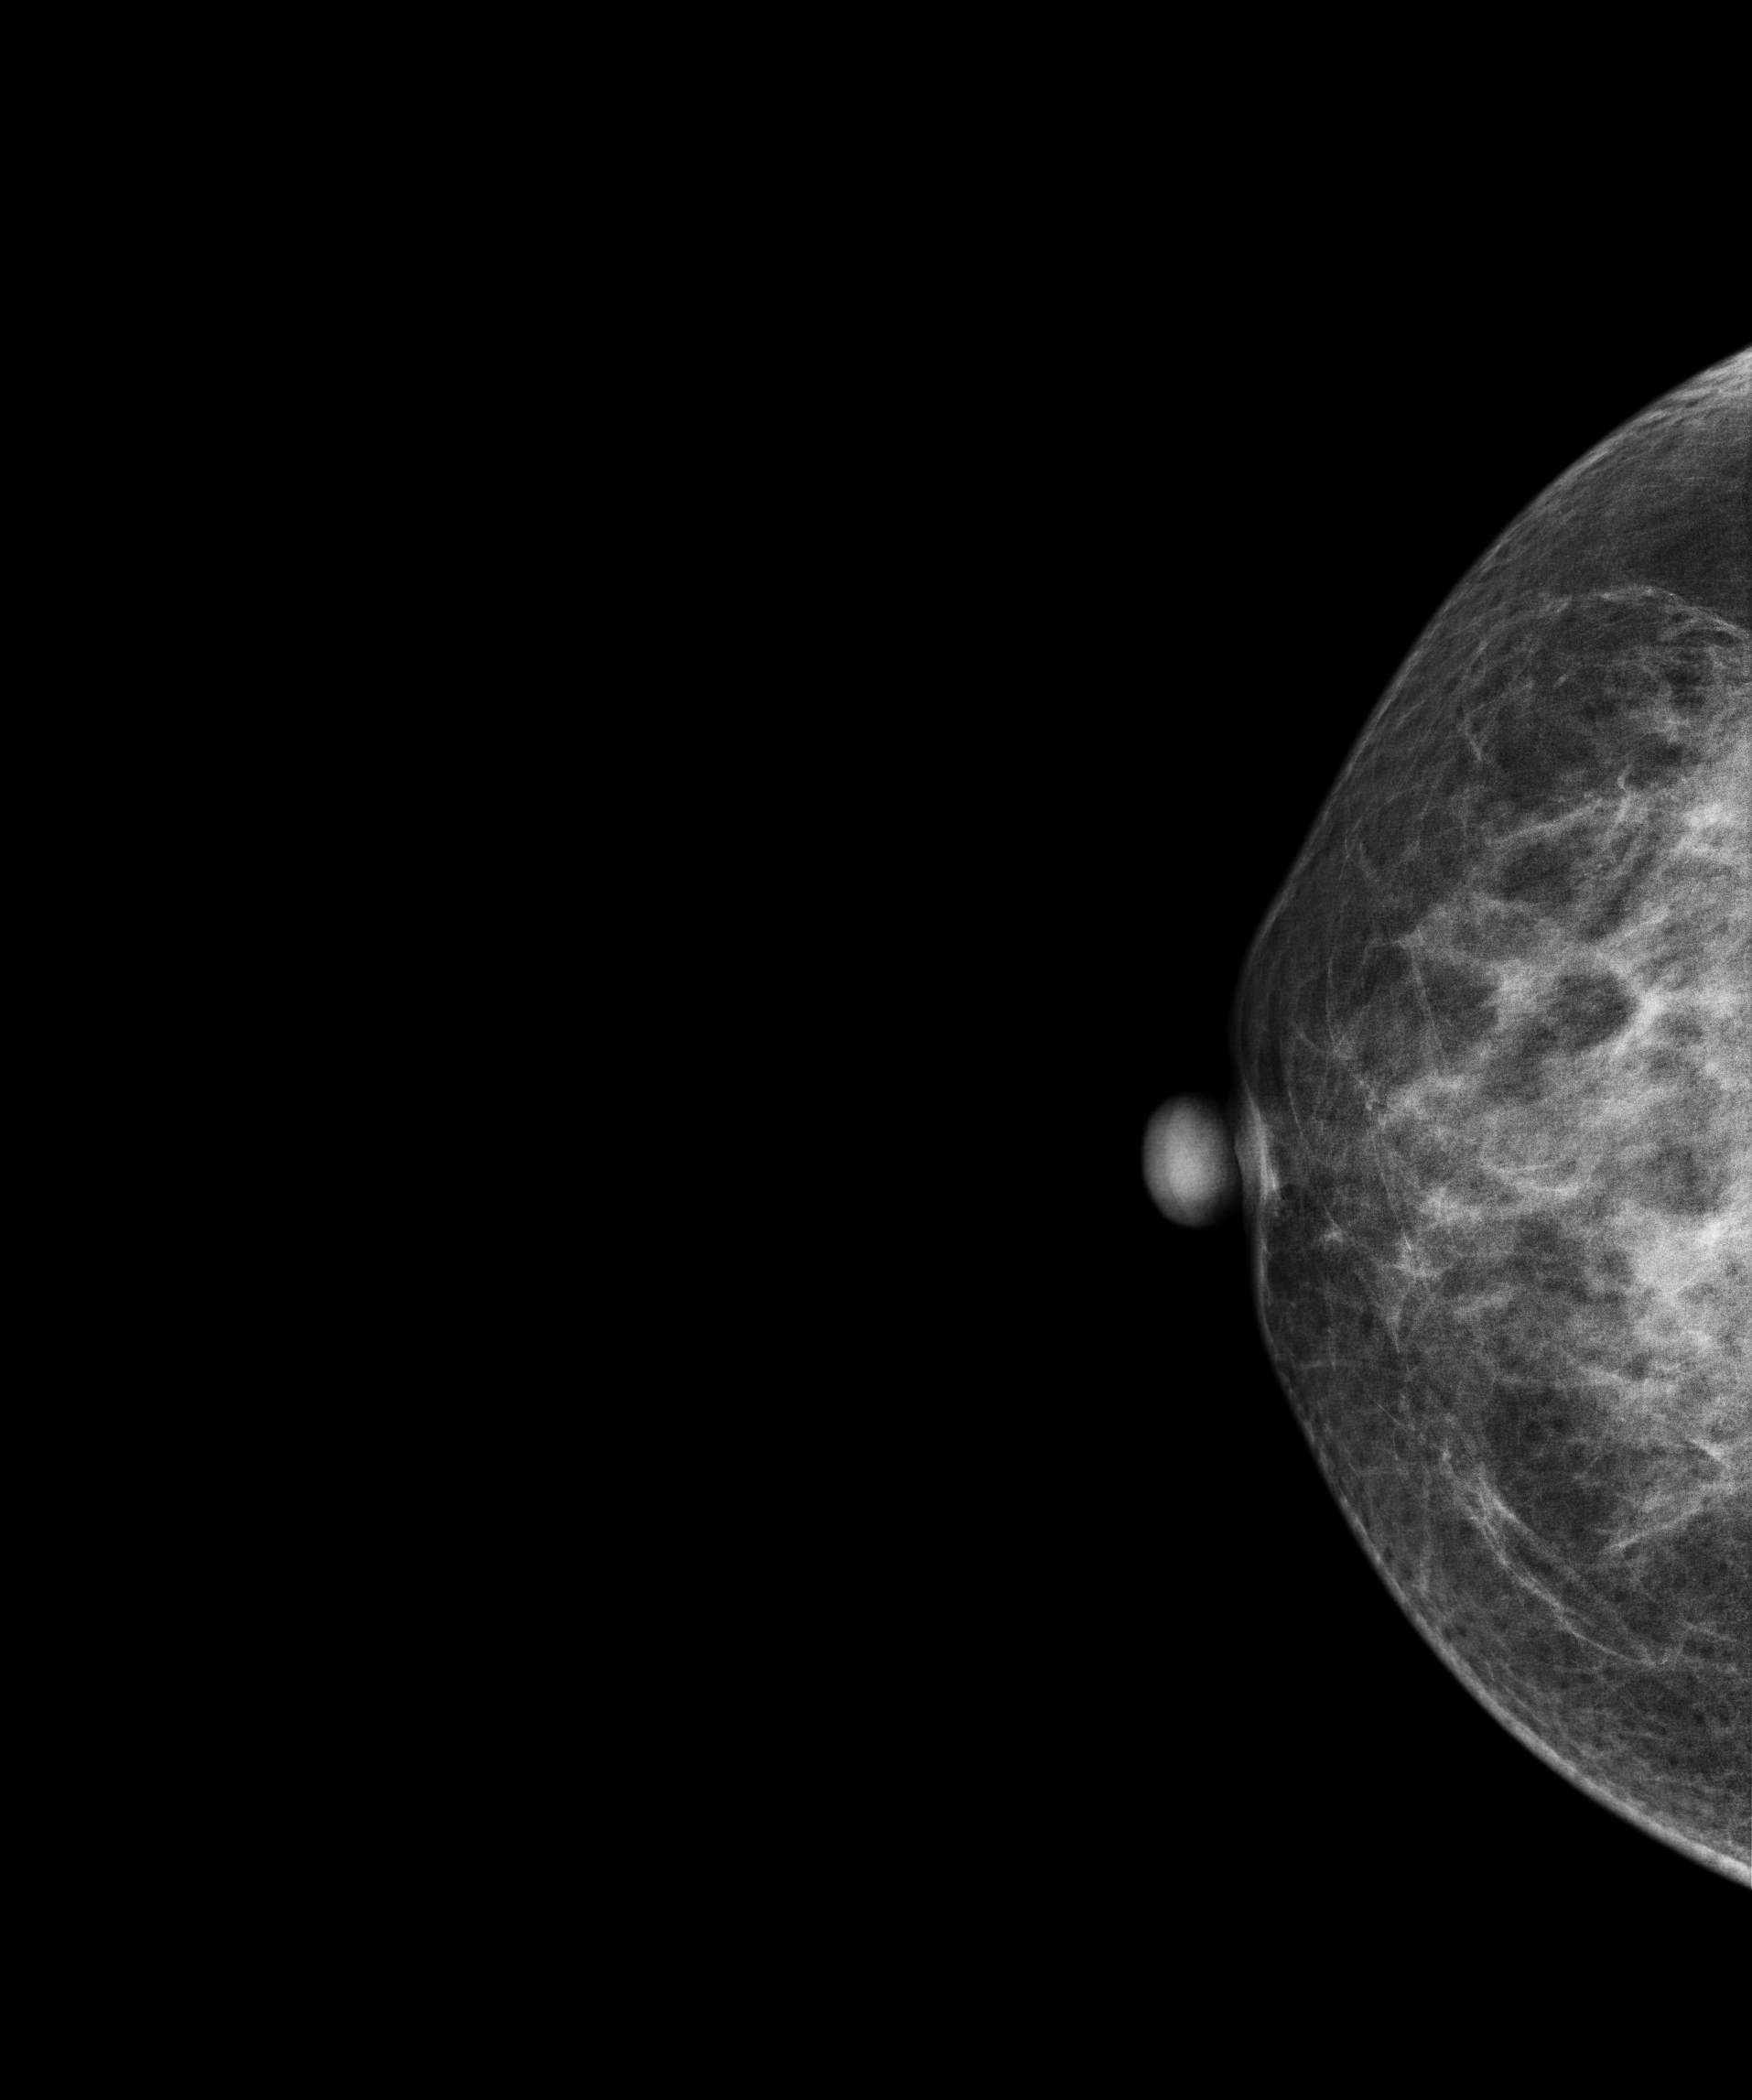
Mammogram, right breast, cranio-caudal view. 57-year-old patient.
Contralateral breast — no documented abnormality on this side.